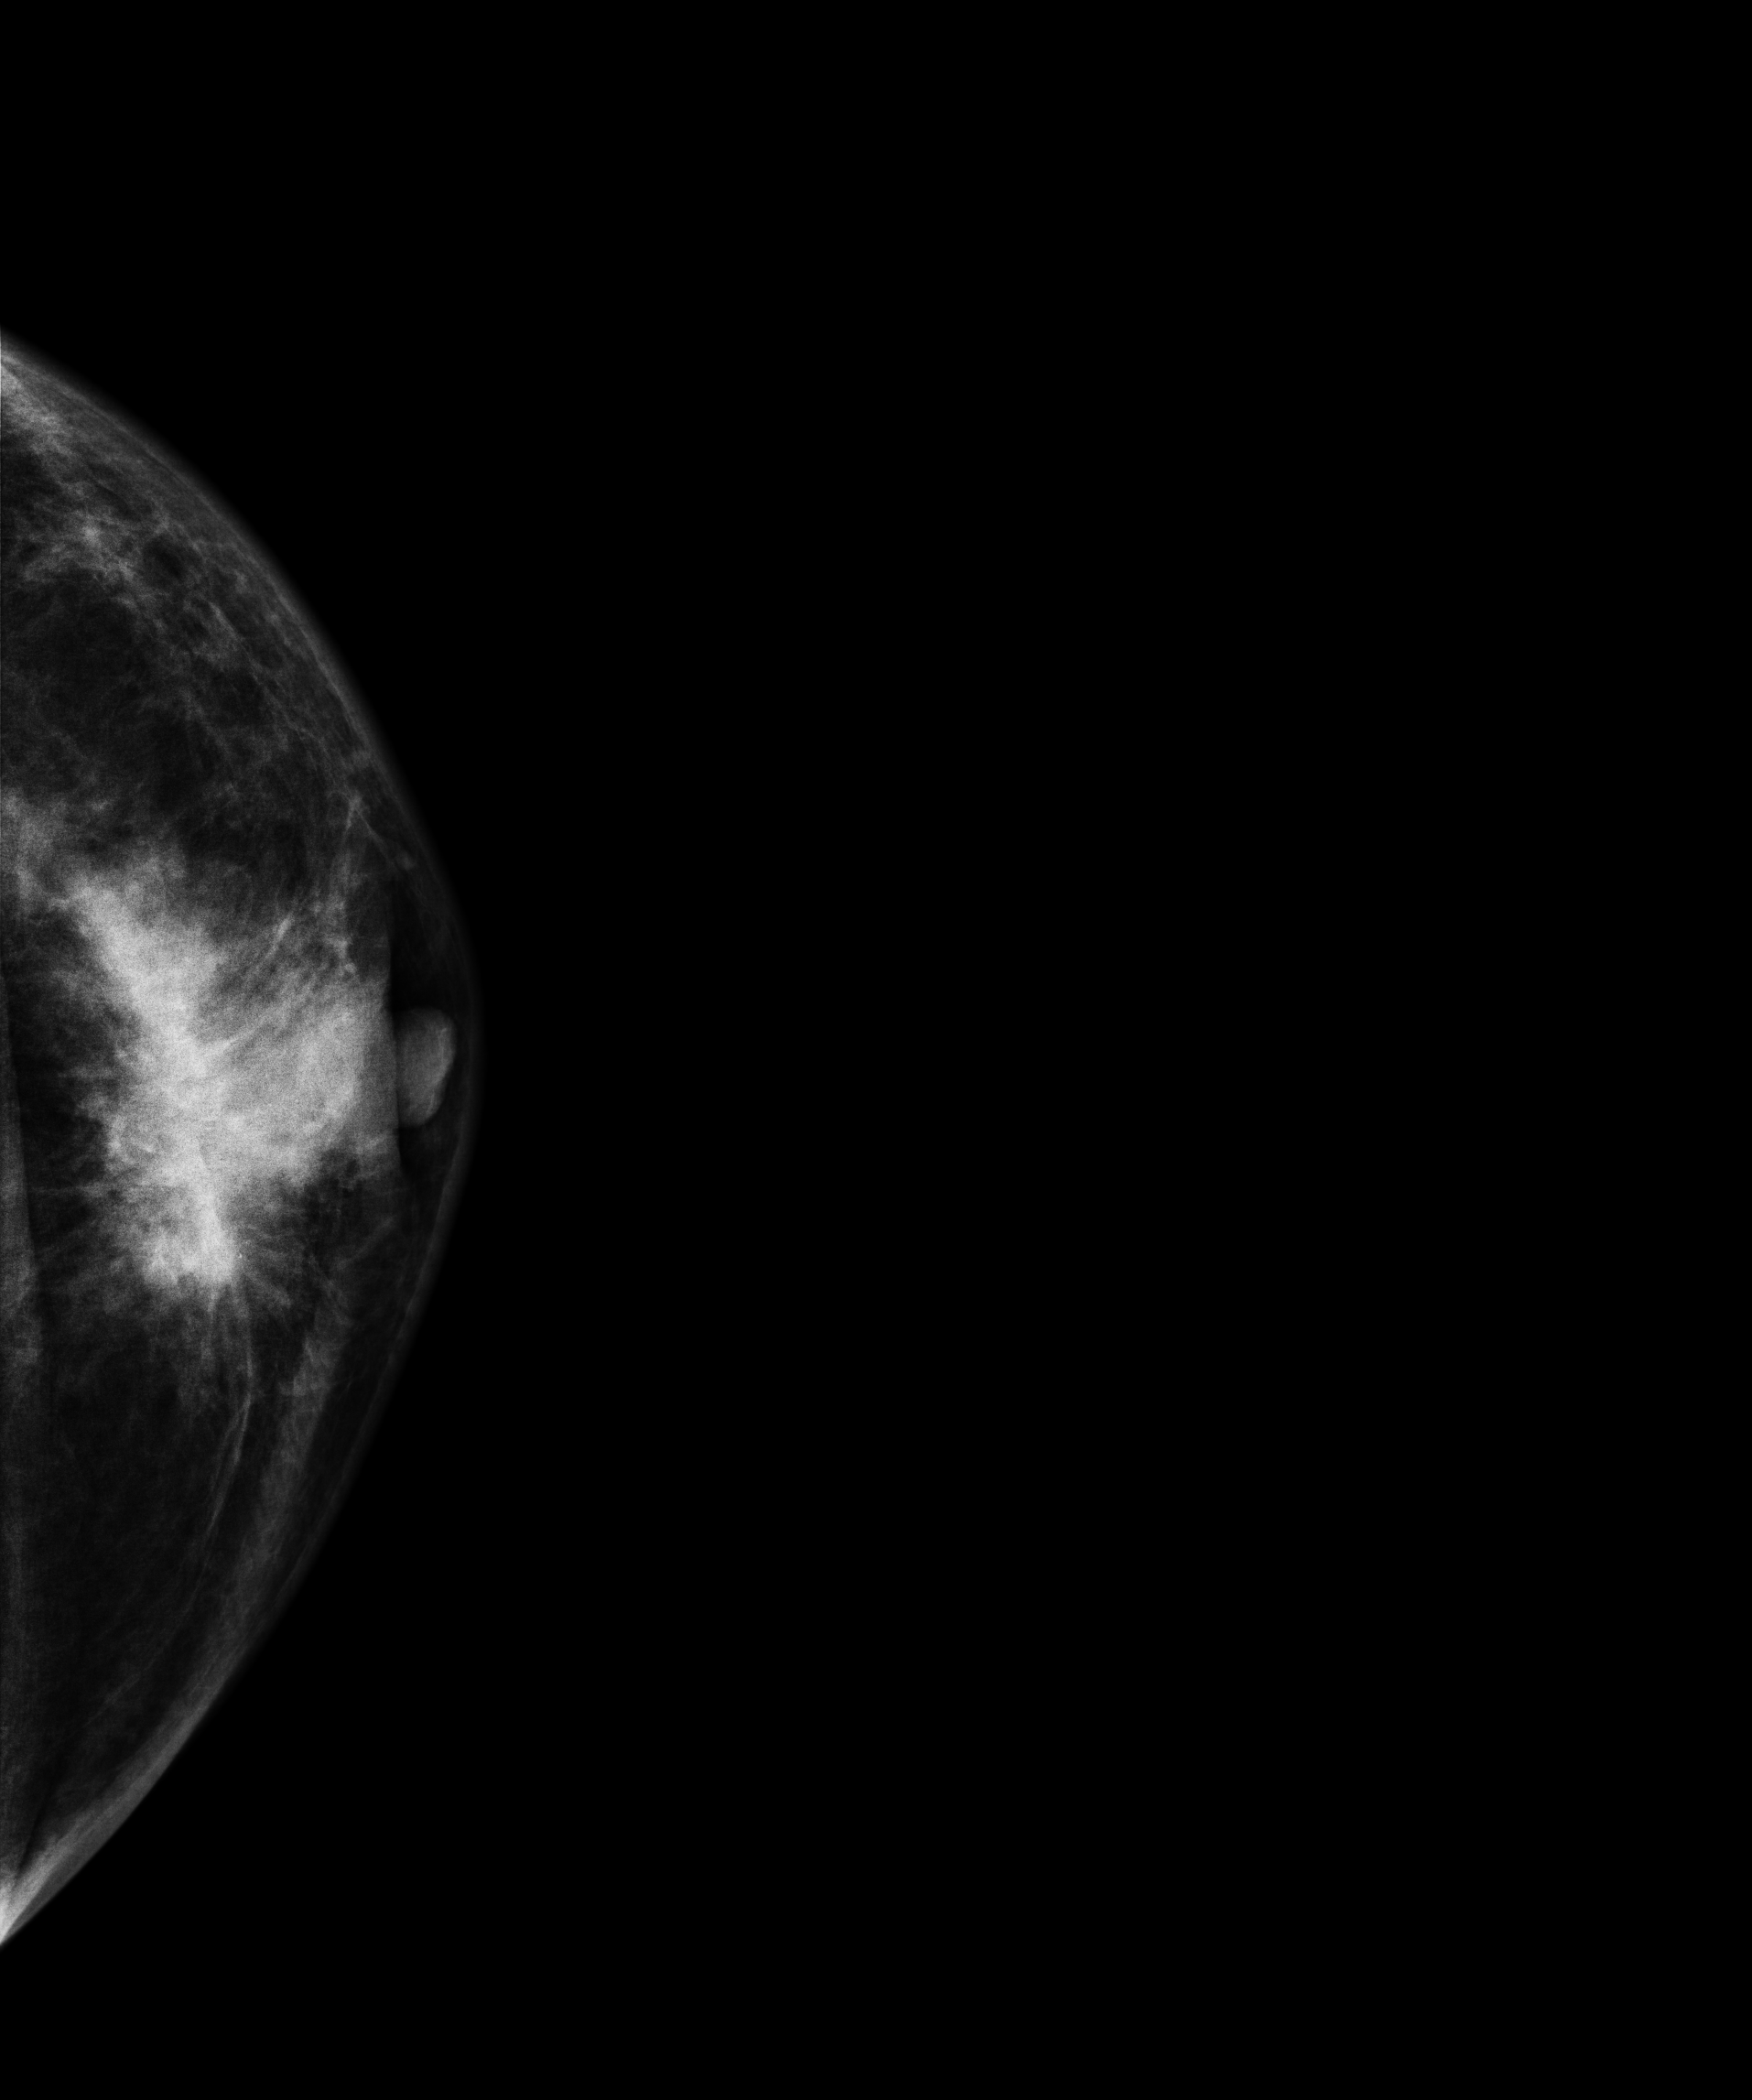
Digital mammography. Left breast, CC projection. 41 y/o patient.
This breast has a mass, biopsy-confirmed malignant.